Digital mammography. Right breast, MLO projection. Patient age 30.
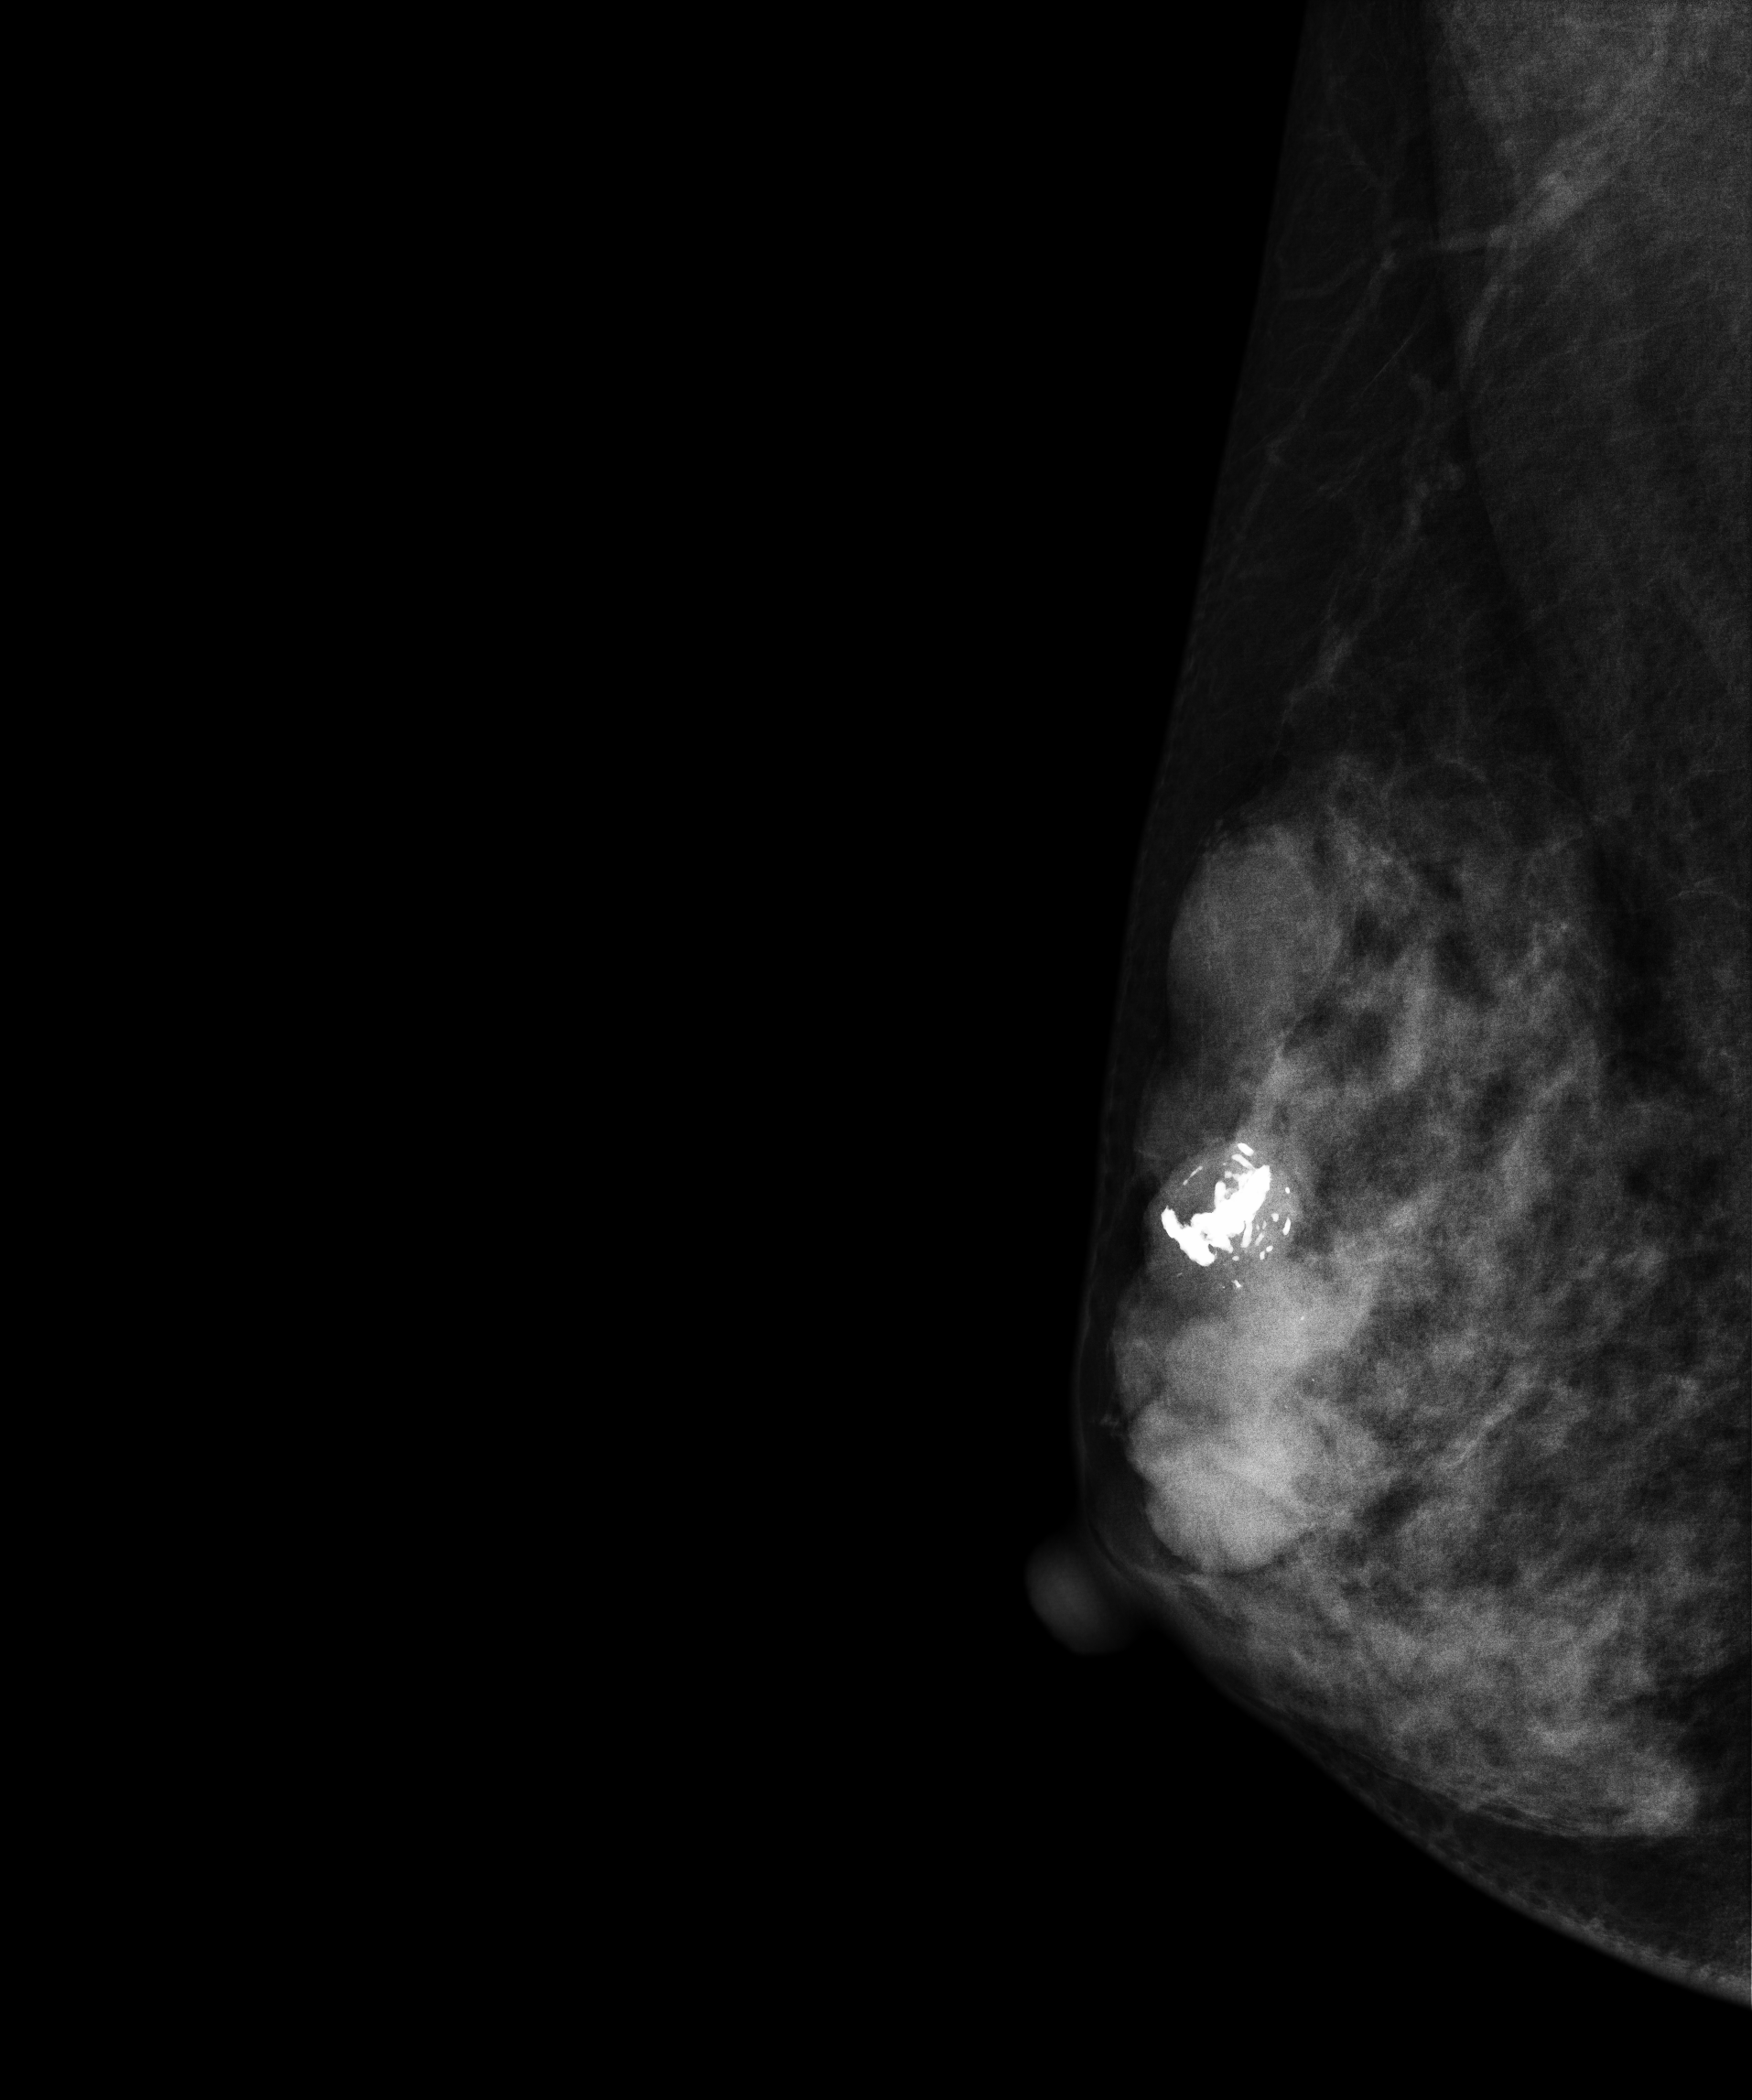
This breast has a mass and calcifications, biopsy-proven benign.